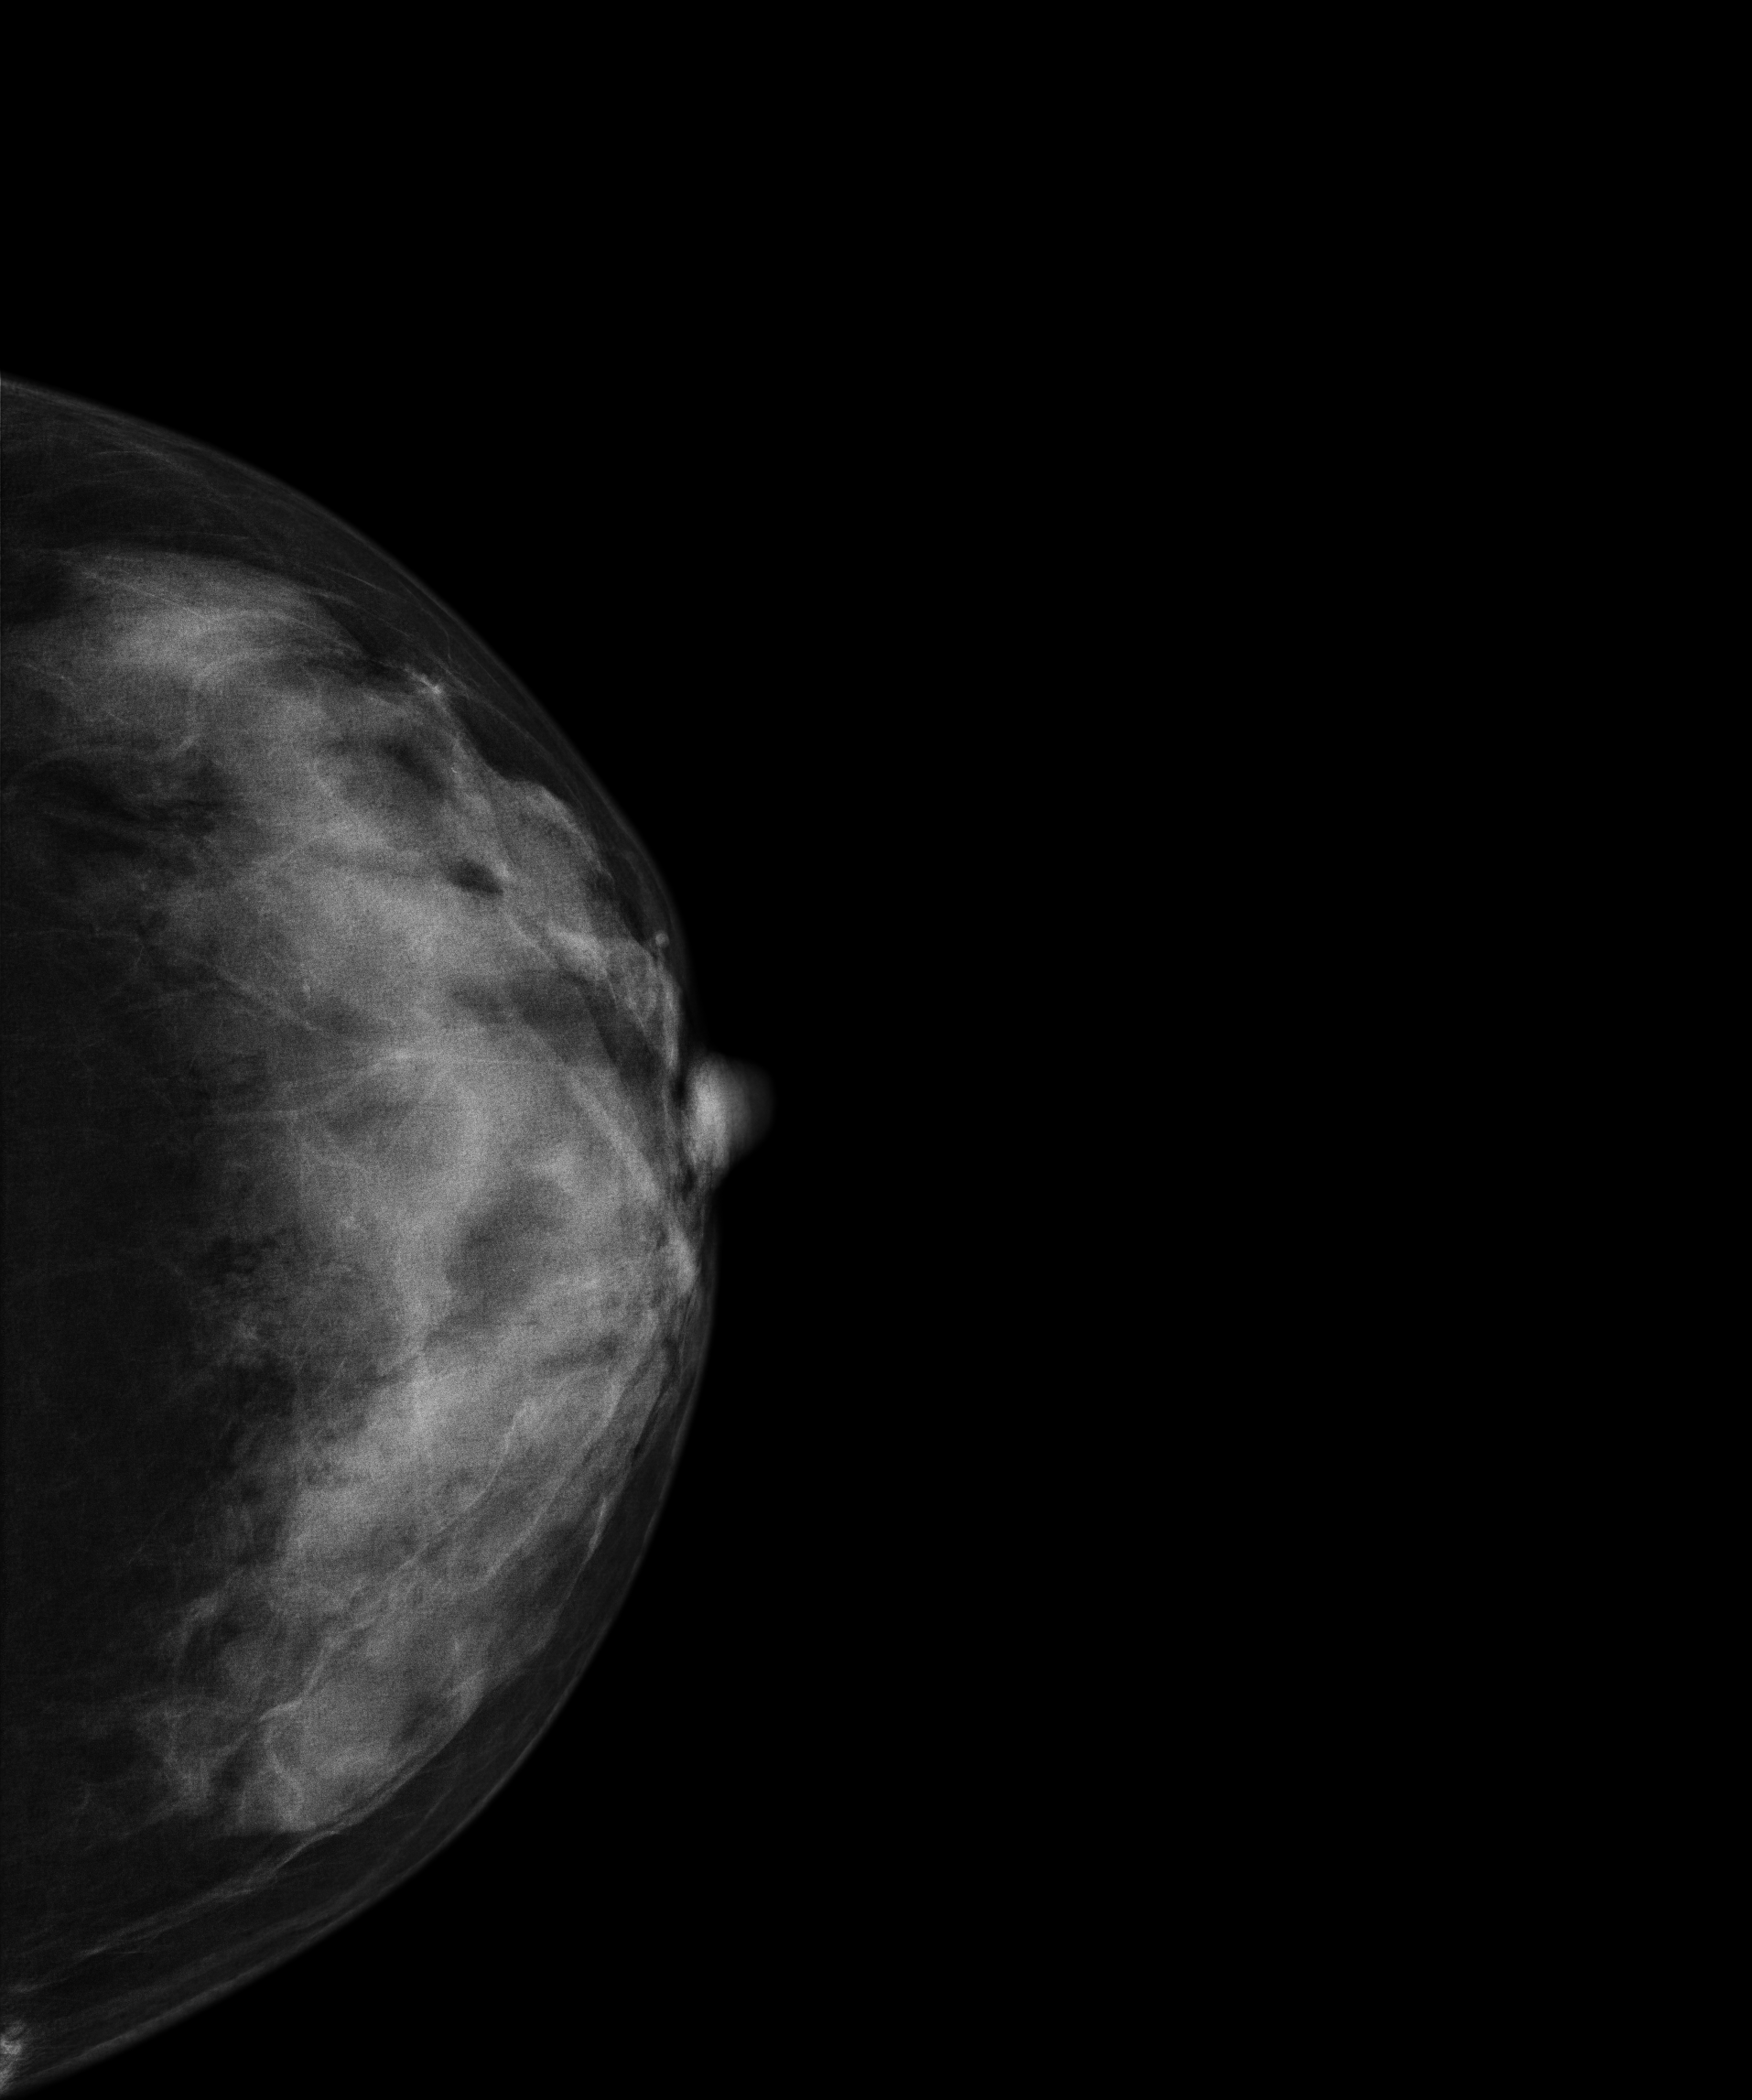
Mammogram, left breast, CC view. Patient age 60.
Contralateral breast — no documented abnormality on this side.